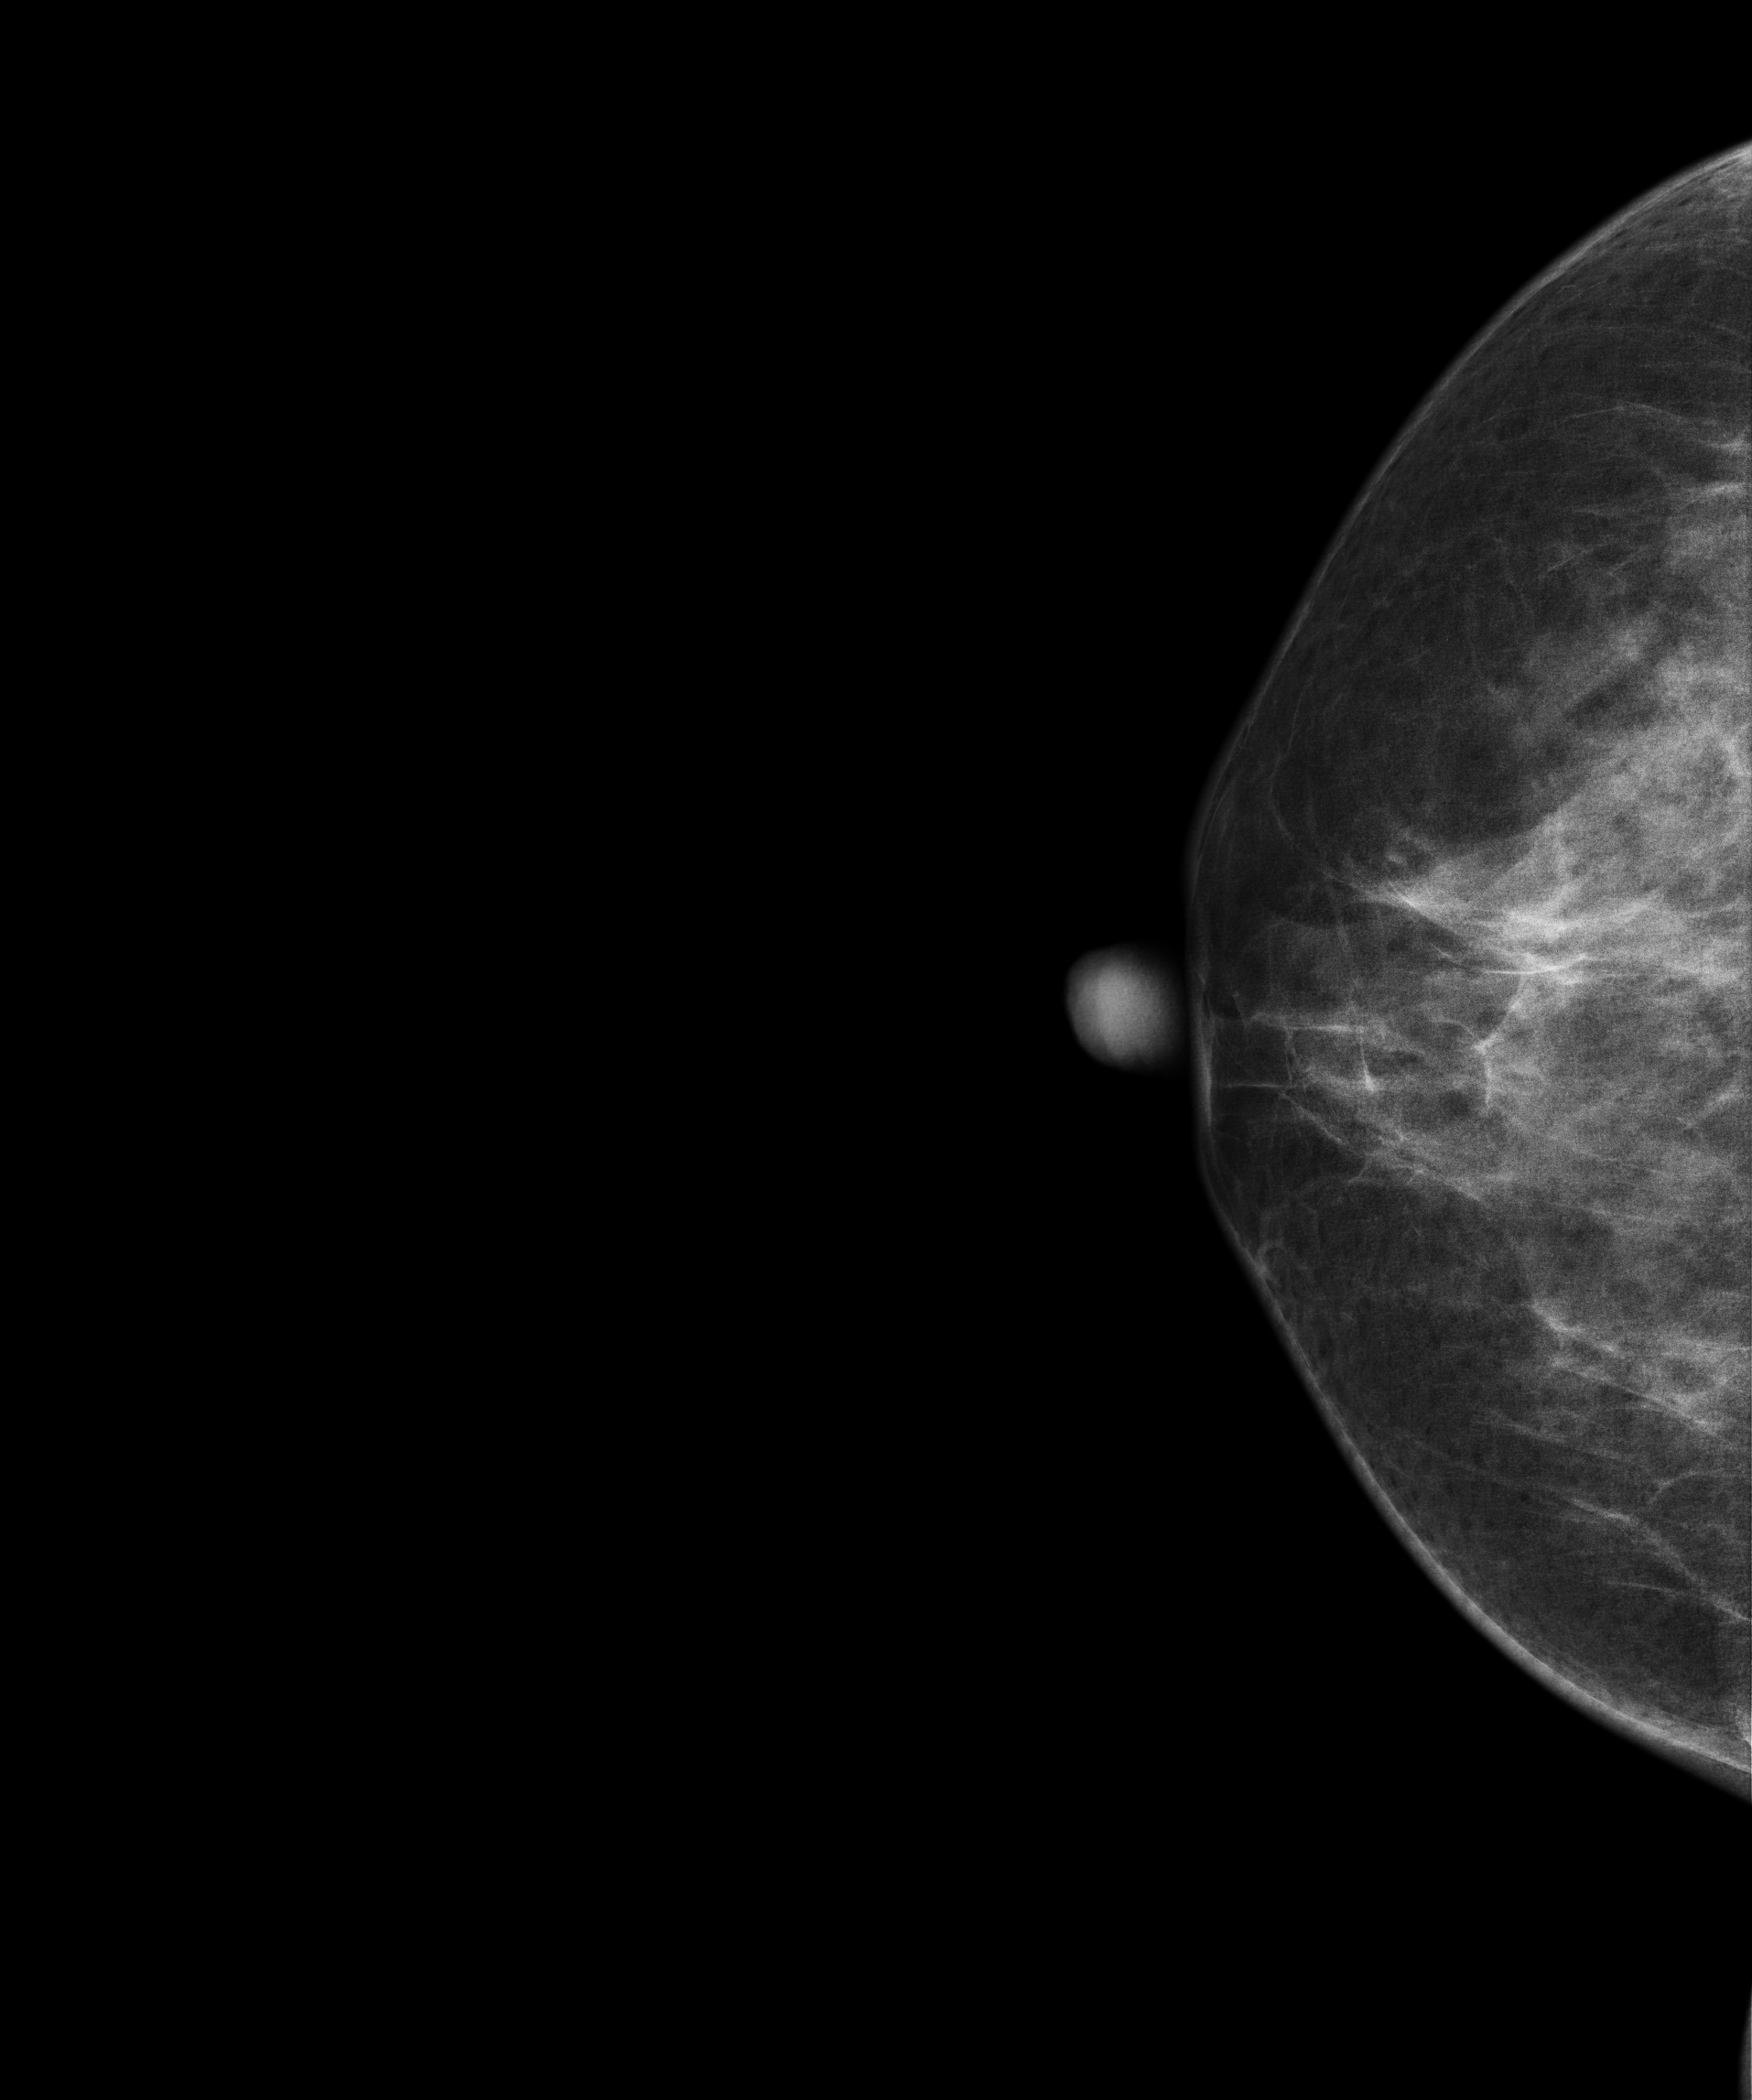
Right-breast mammogram, cranio-caudal. Patient age 50.
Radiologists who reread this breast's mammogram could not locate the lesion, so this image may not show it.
This breast has a mass and calcifications, biopsy-confirmed benign.